Mammogram, left breast, medio-lateral oblique view. 41 y/o patient.
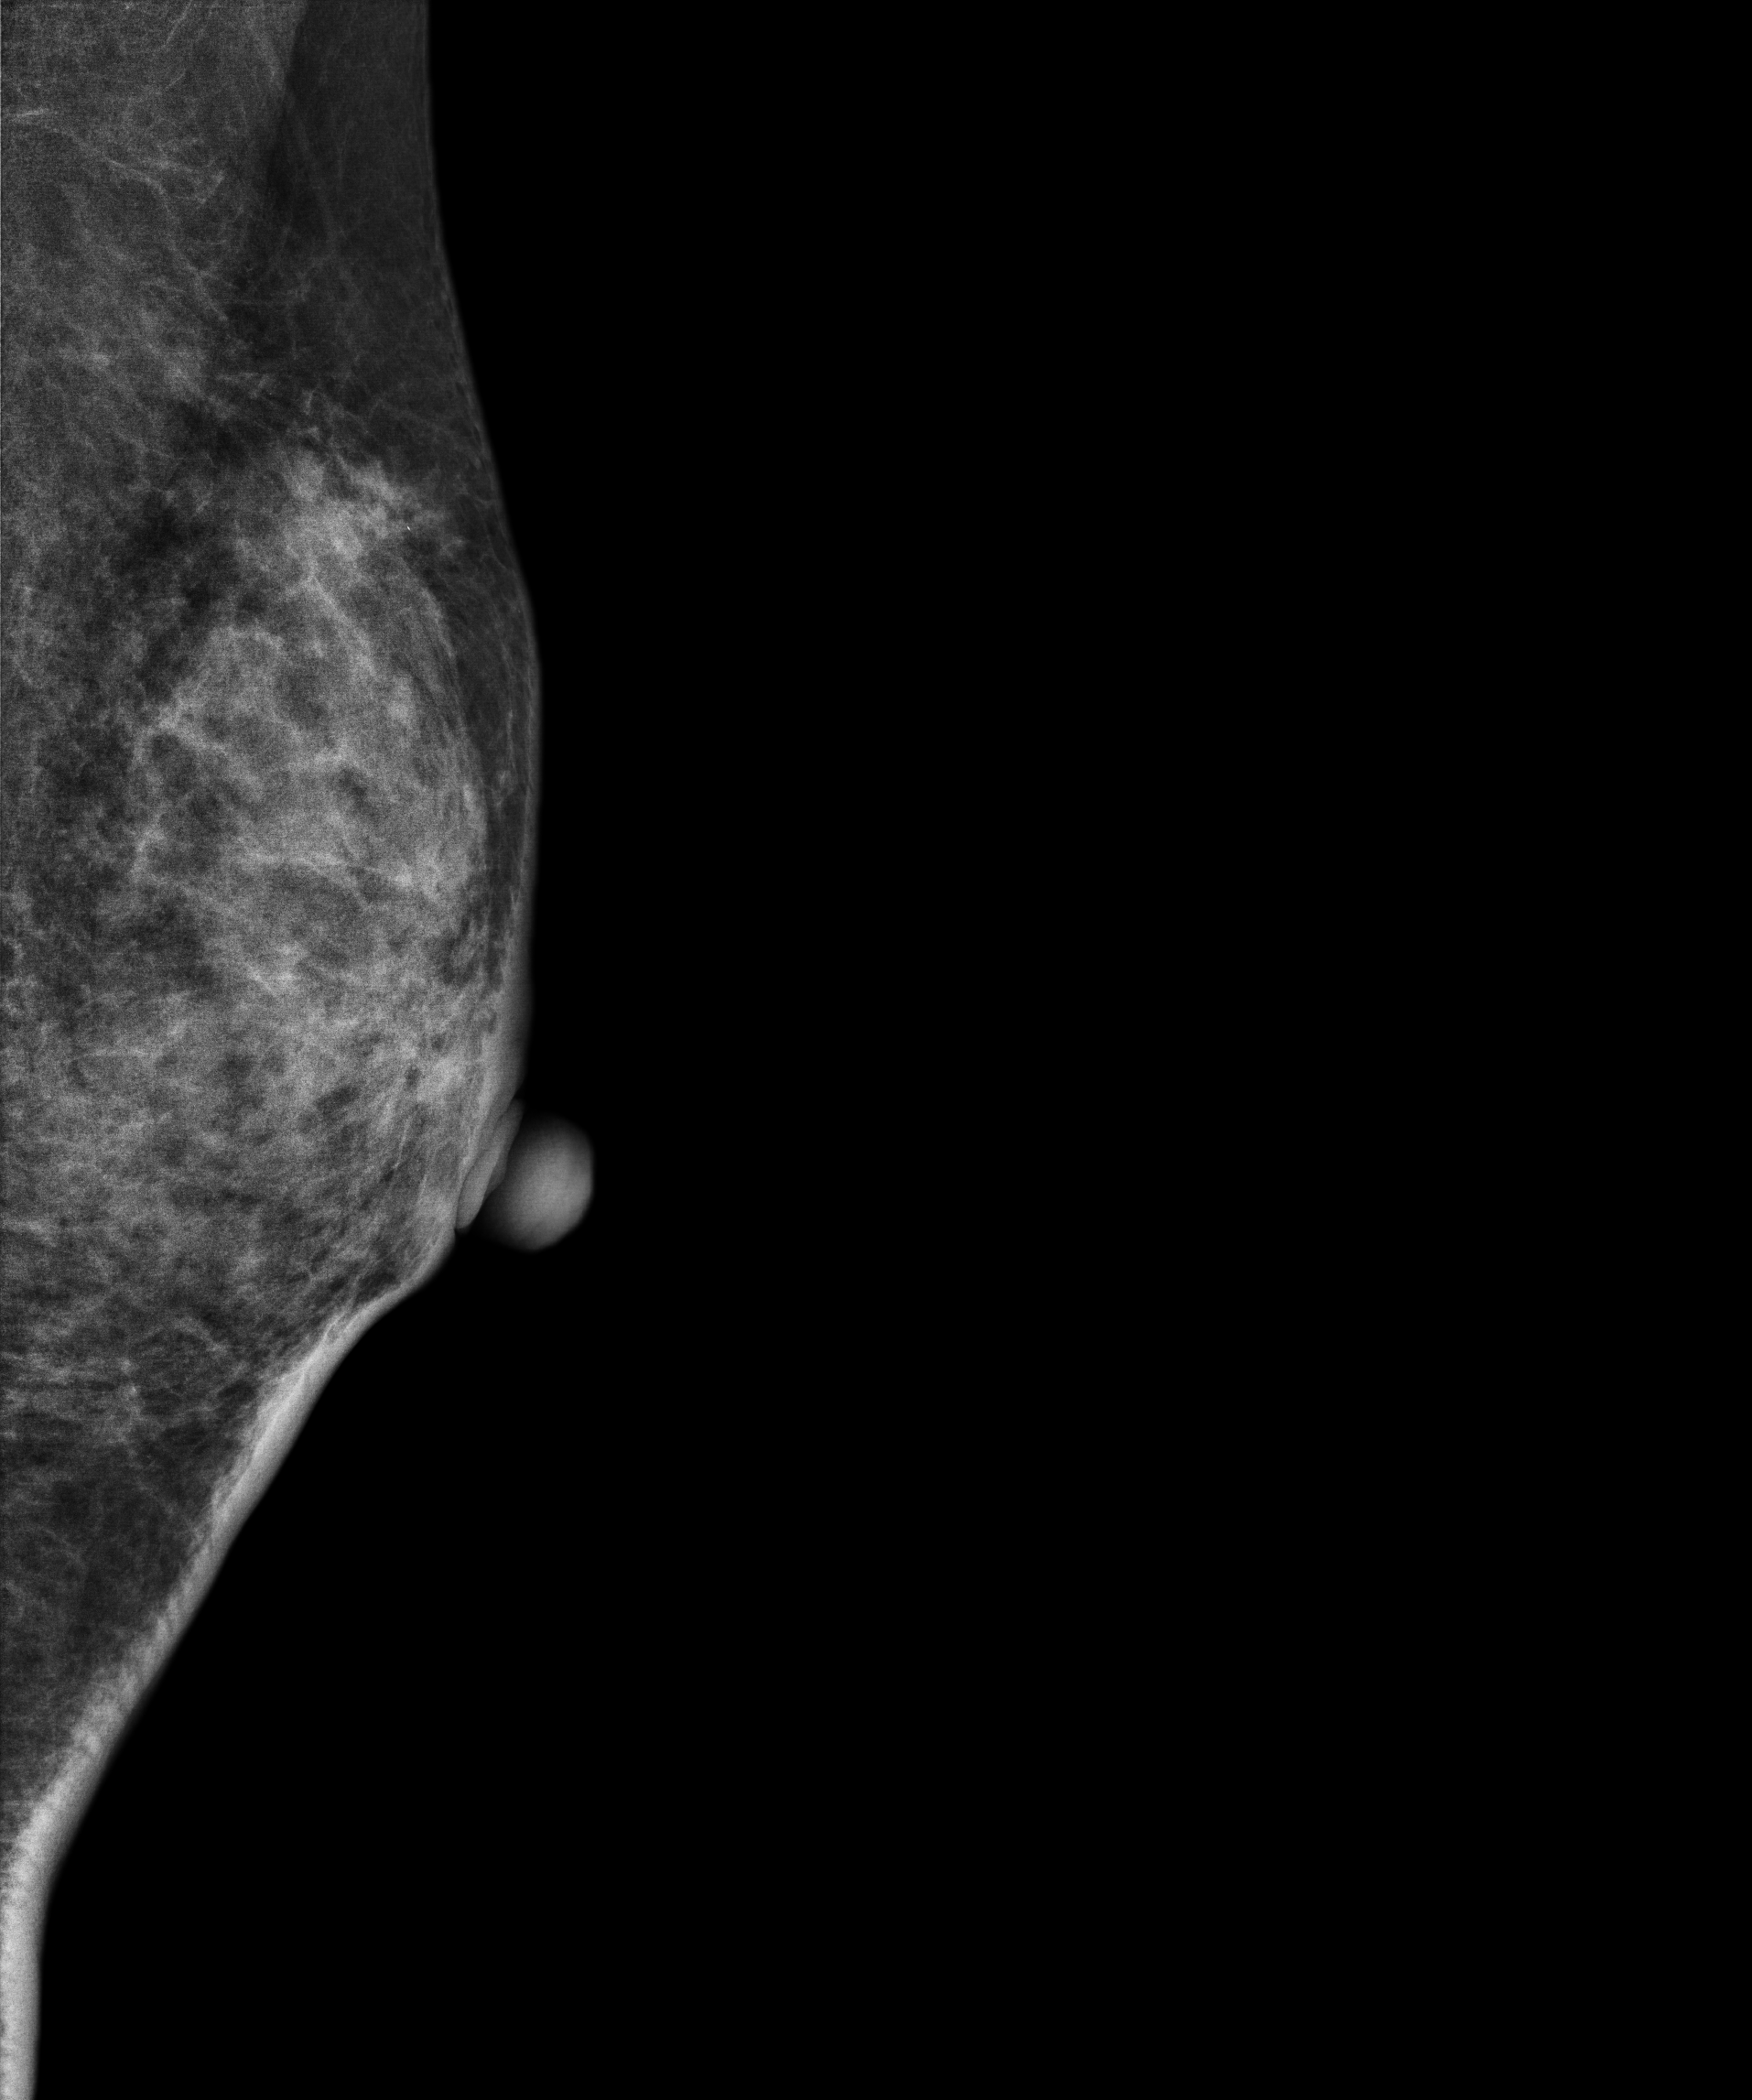
This breast has a mass, pathology-confirmed malignant.